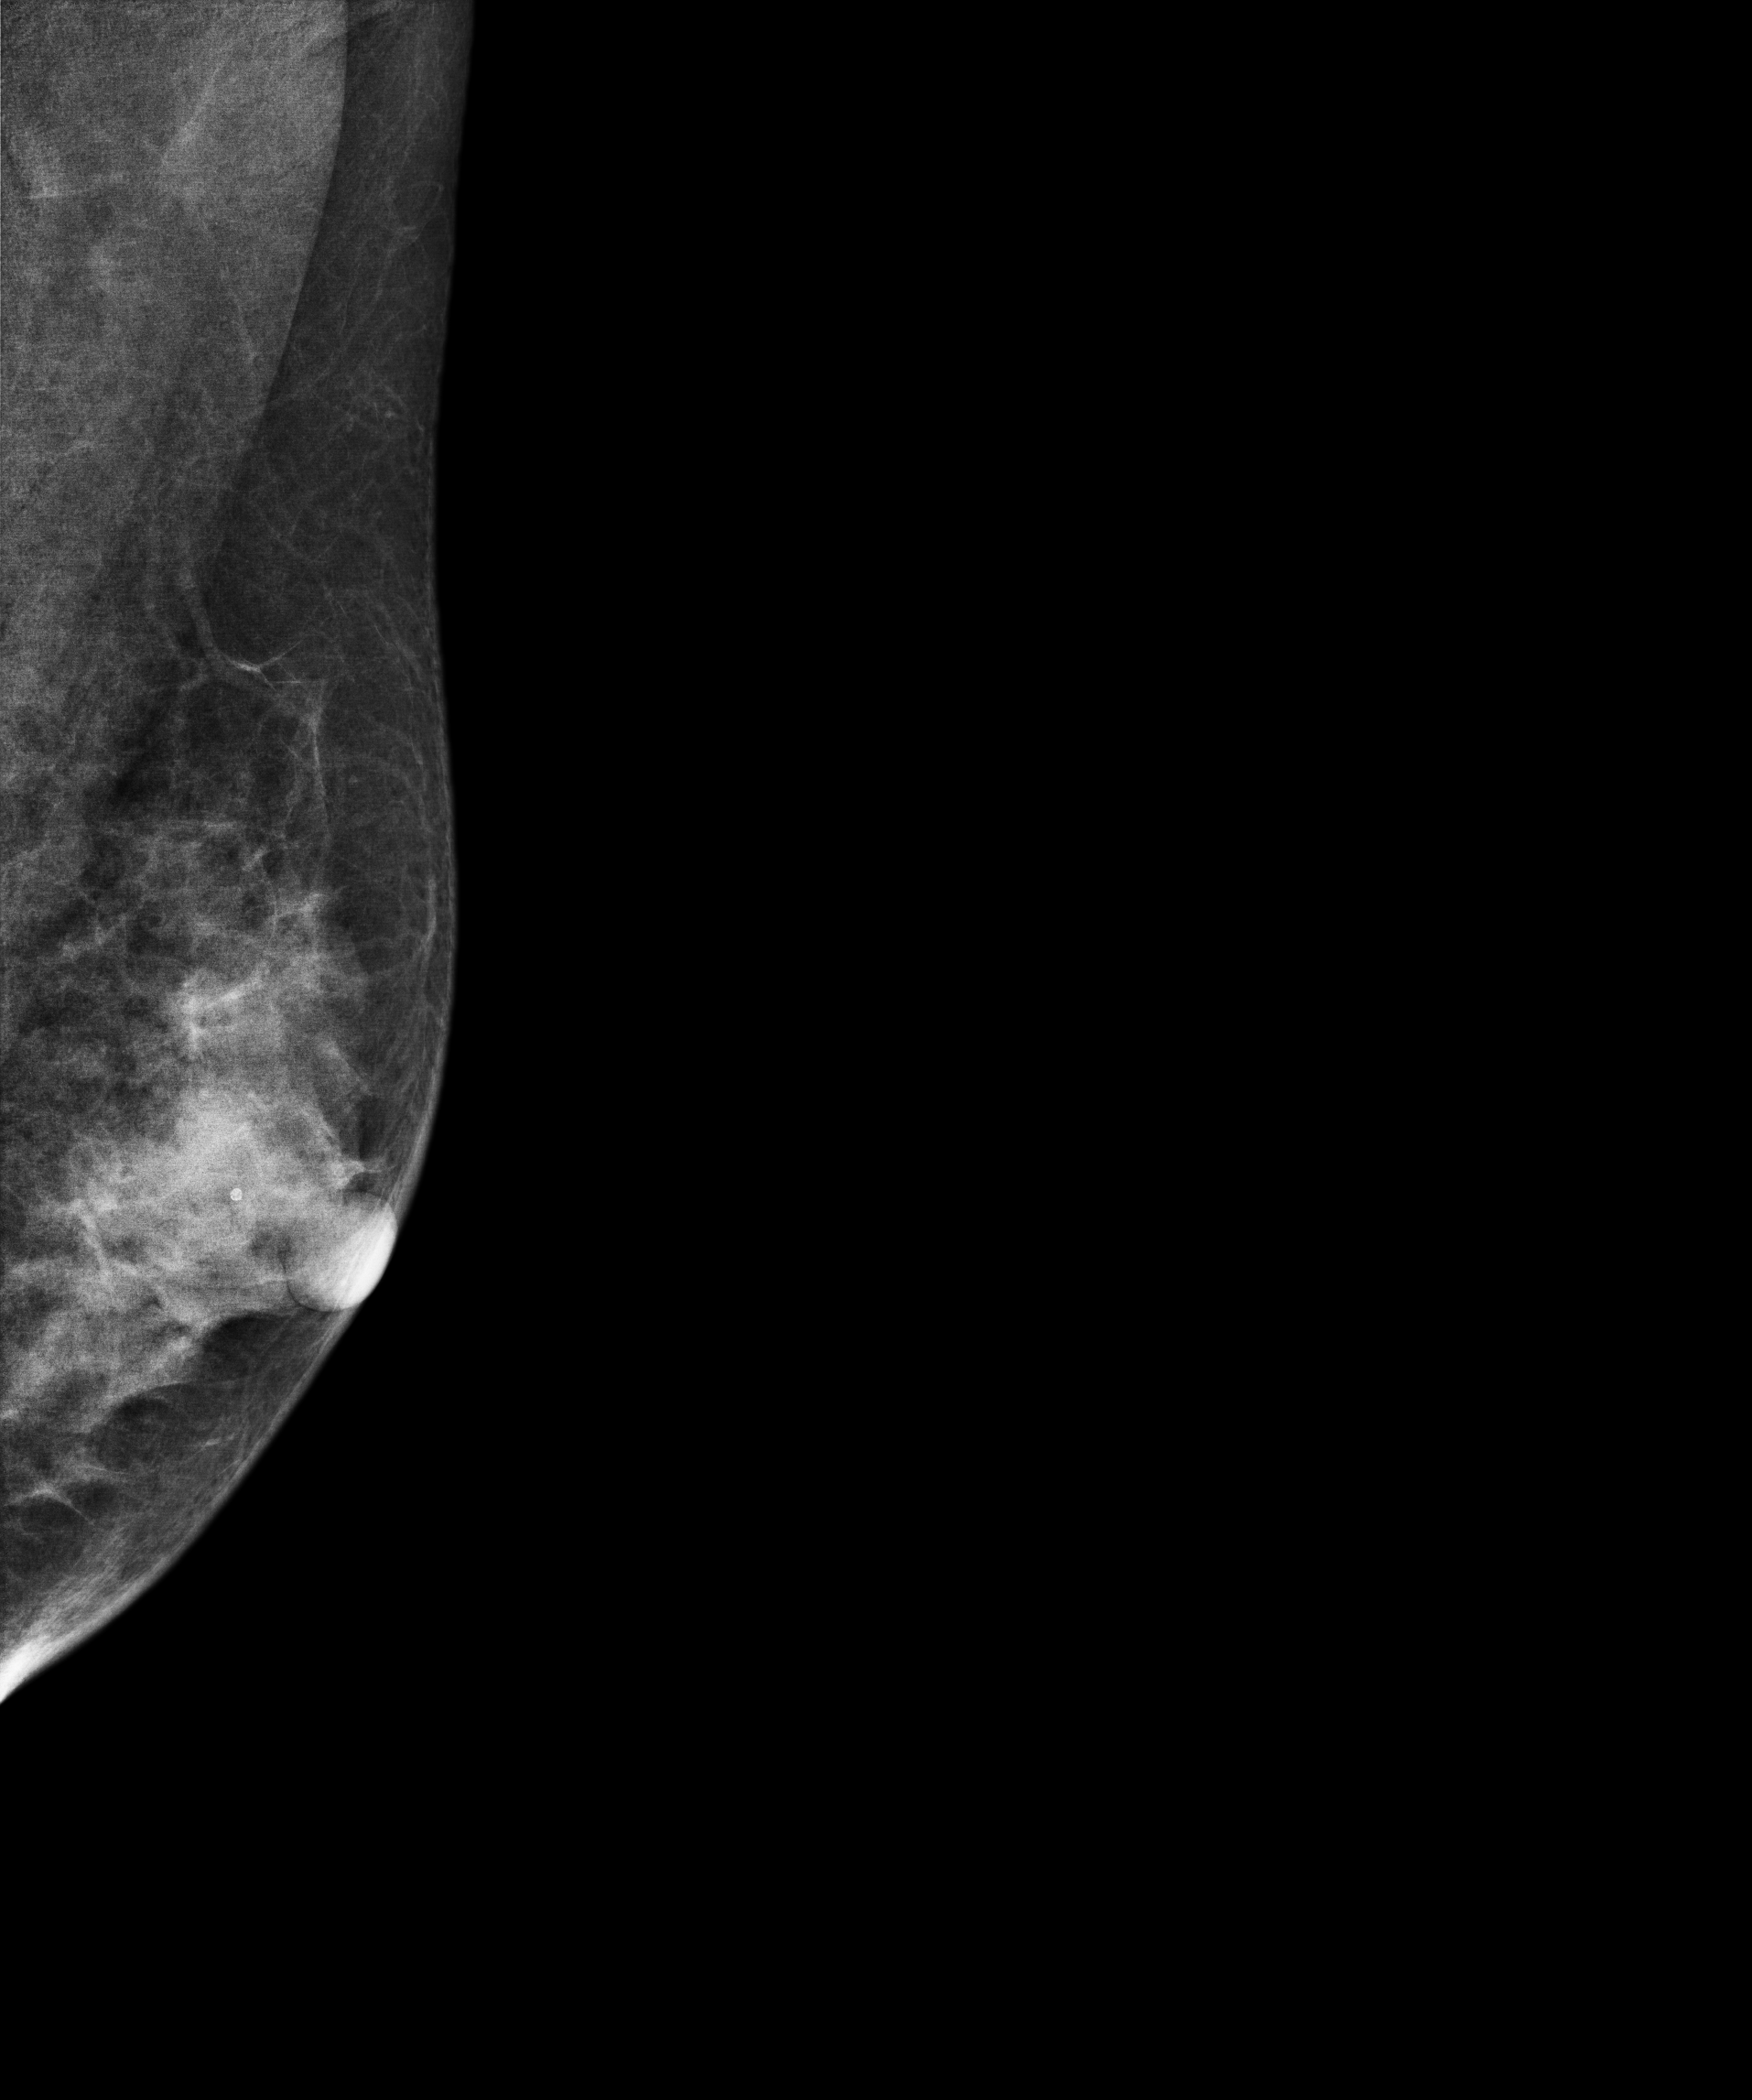
Mammogram — left MLO. Patient age 44.
Contralateral breast — no documented abnormality on this side.